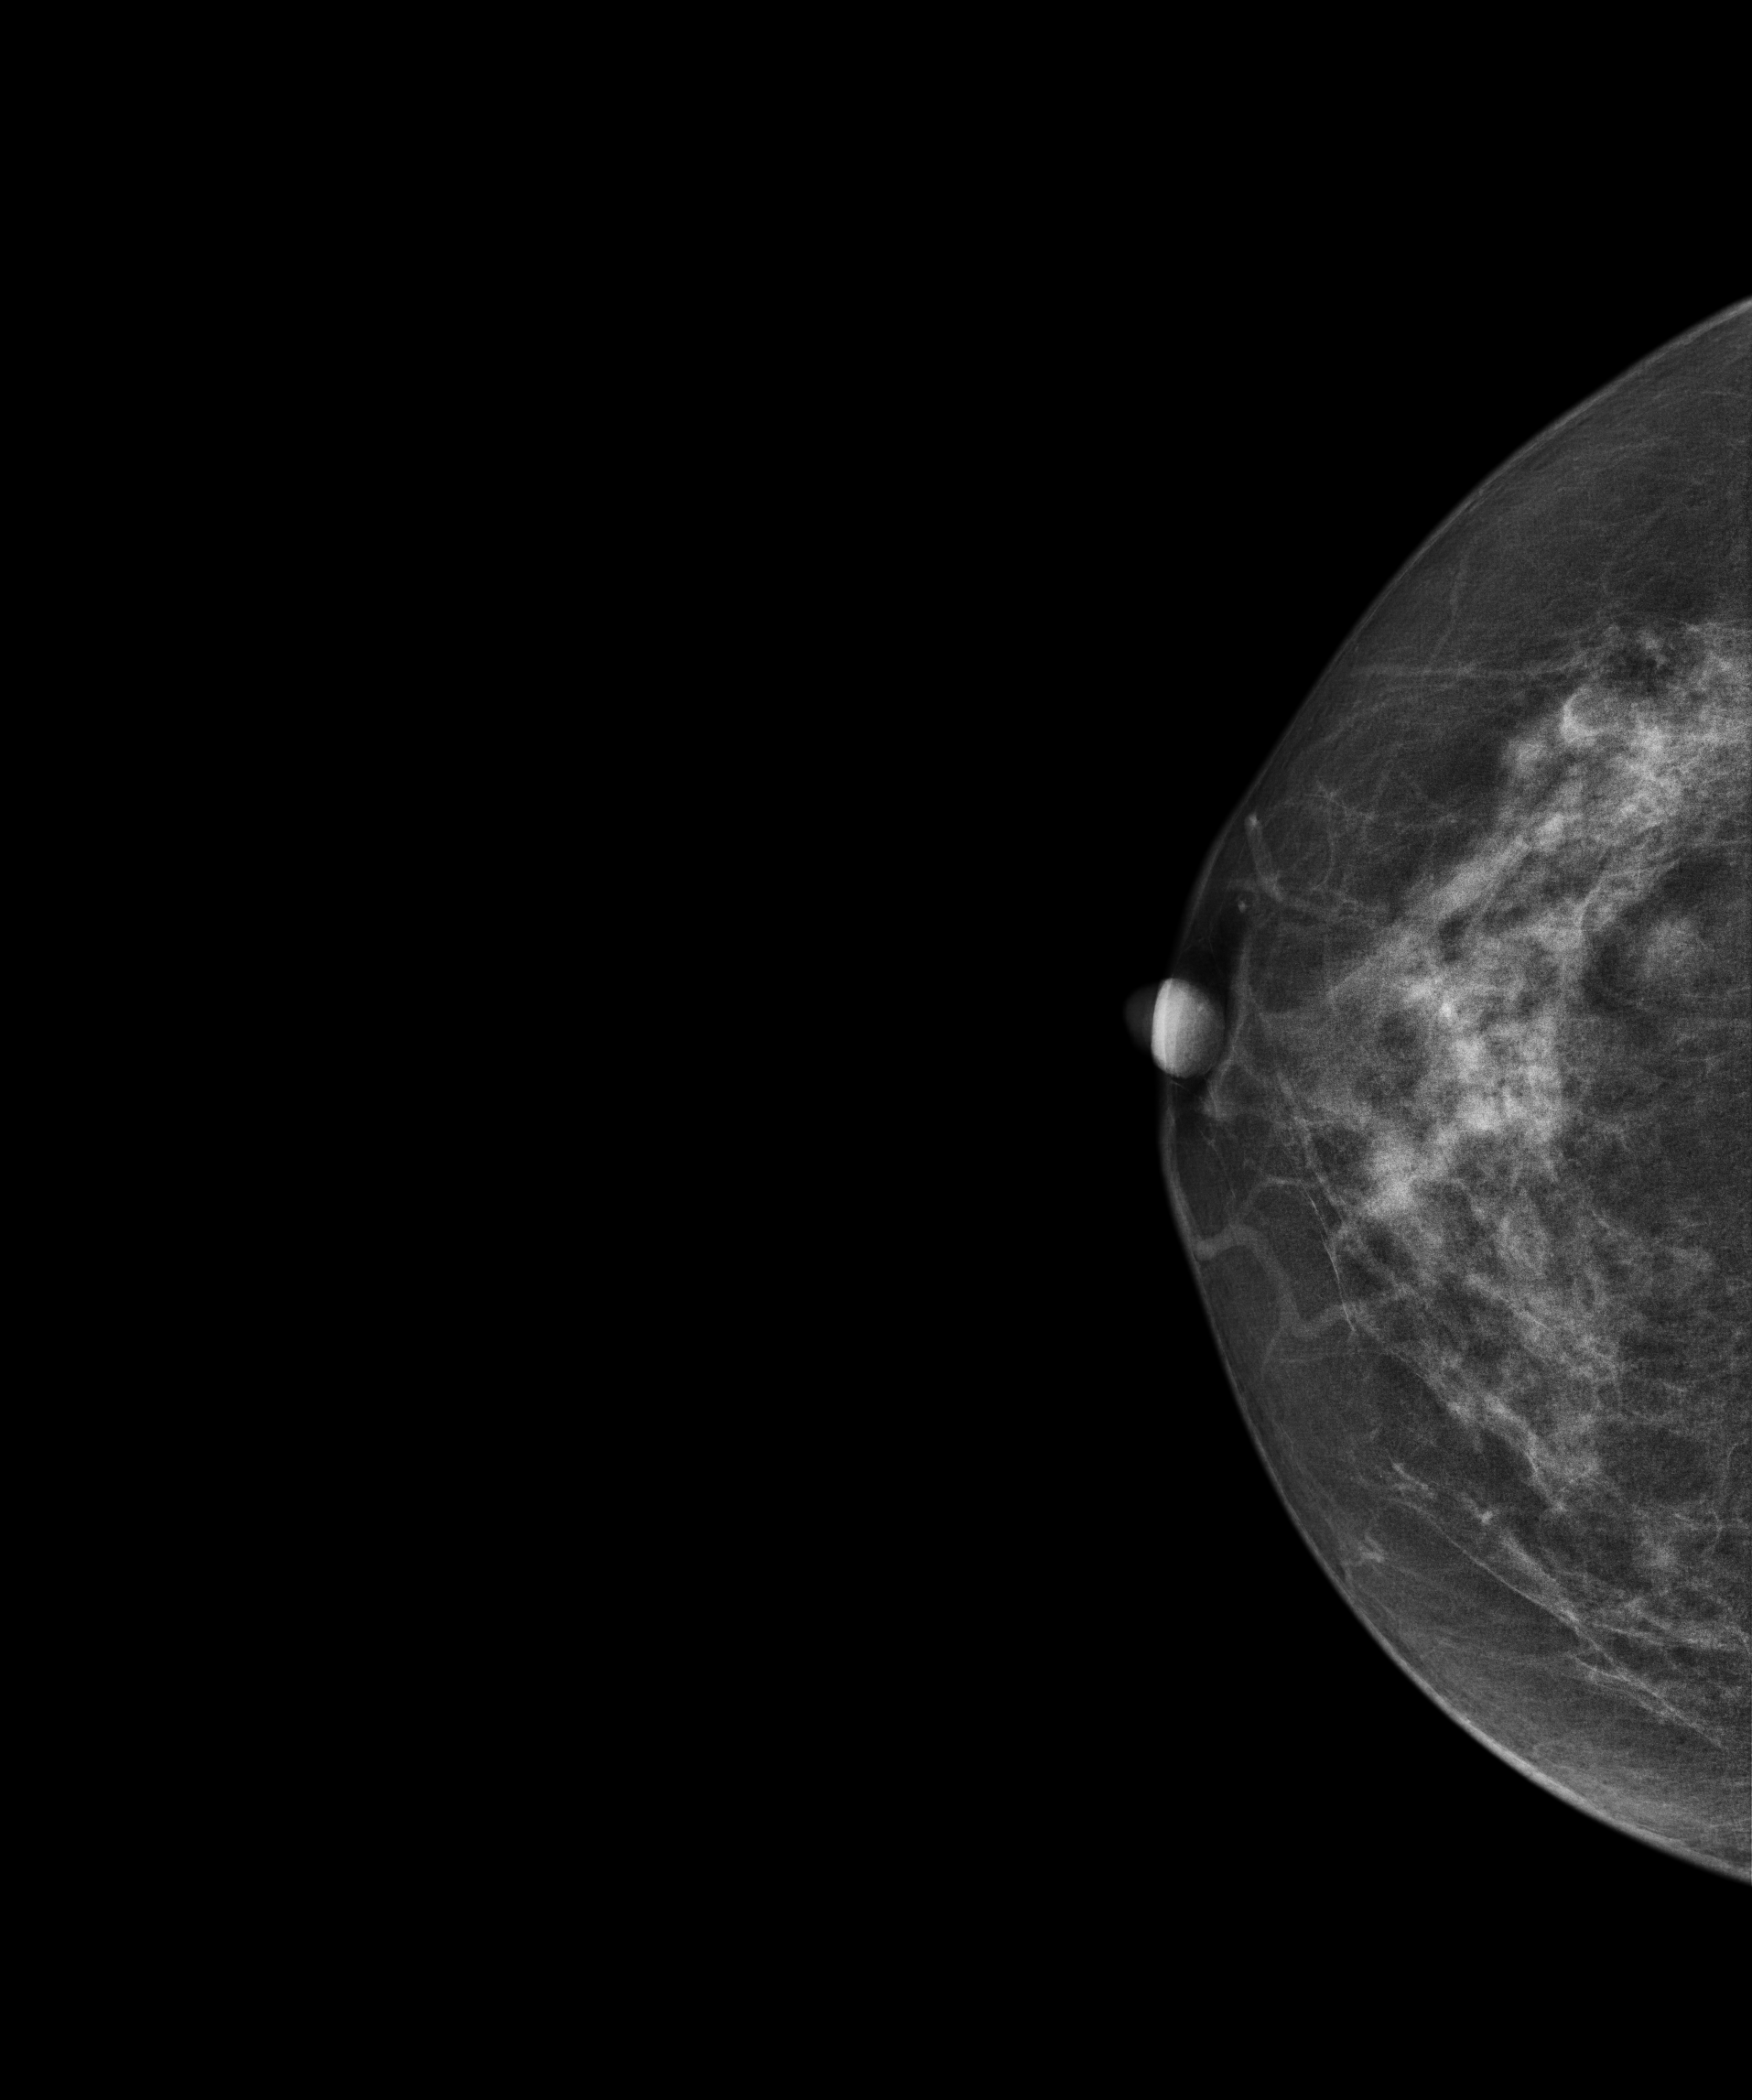
Digital mammography. Right breast, CC projection. 59-year-old patient.
Contralateral breast — no documented abnormality on this side.